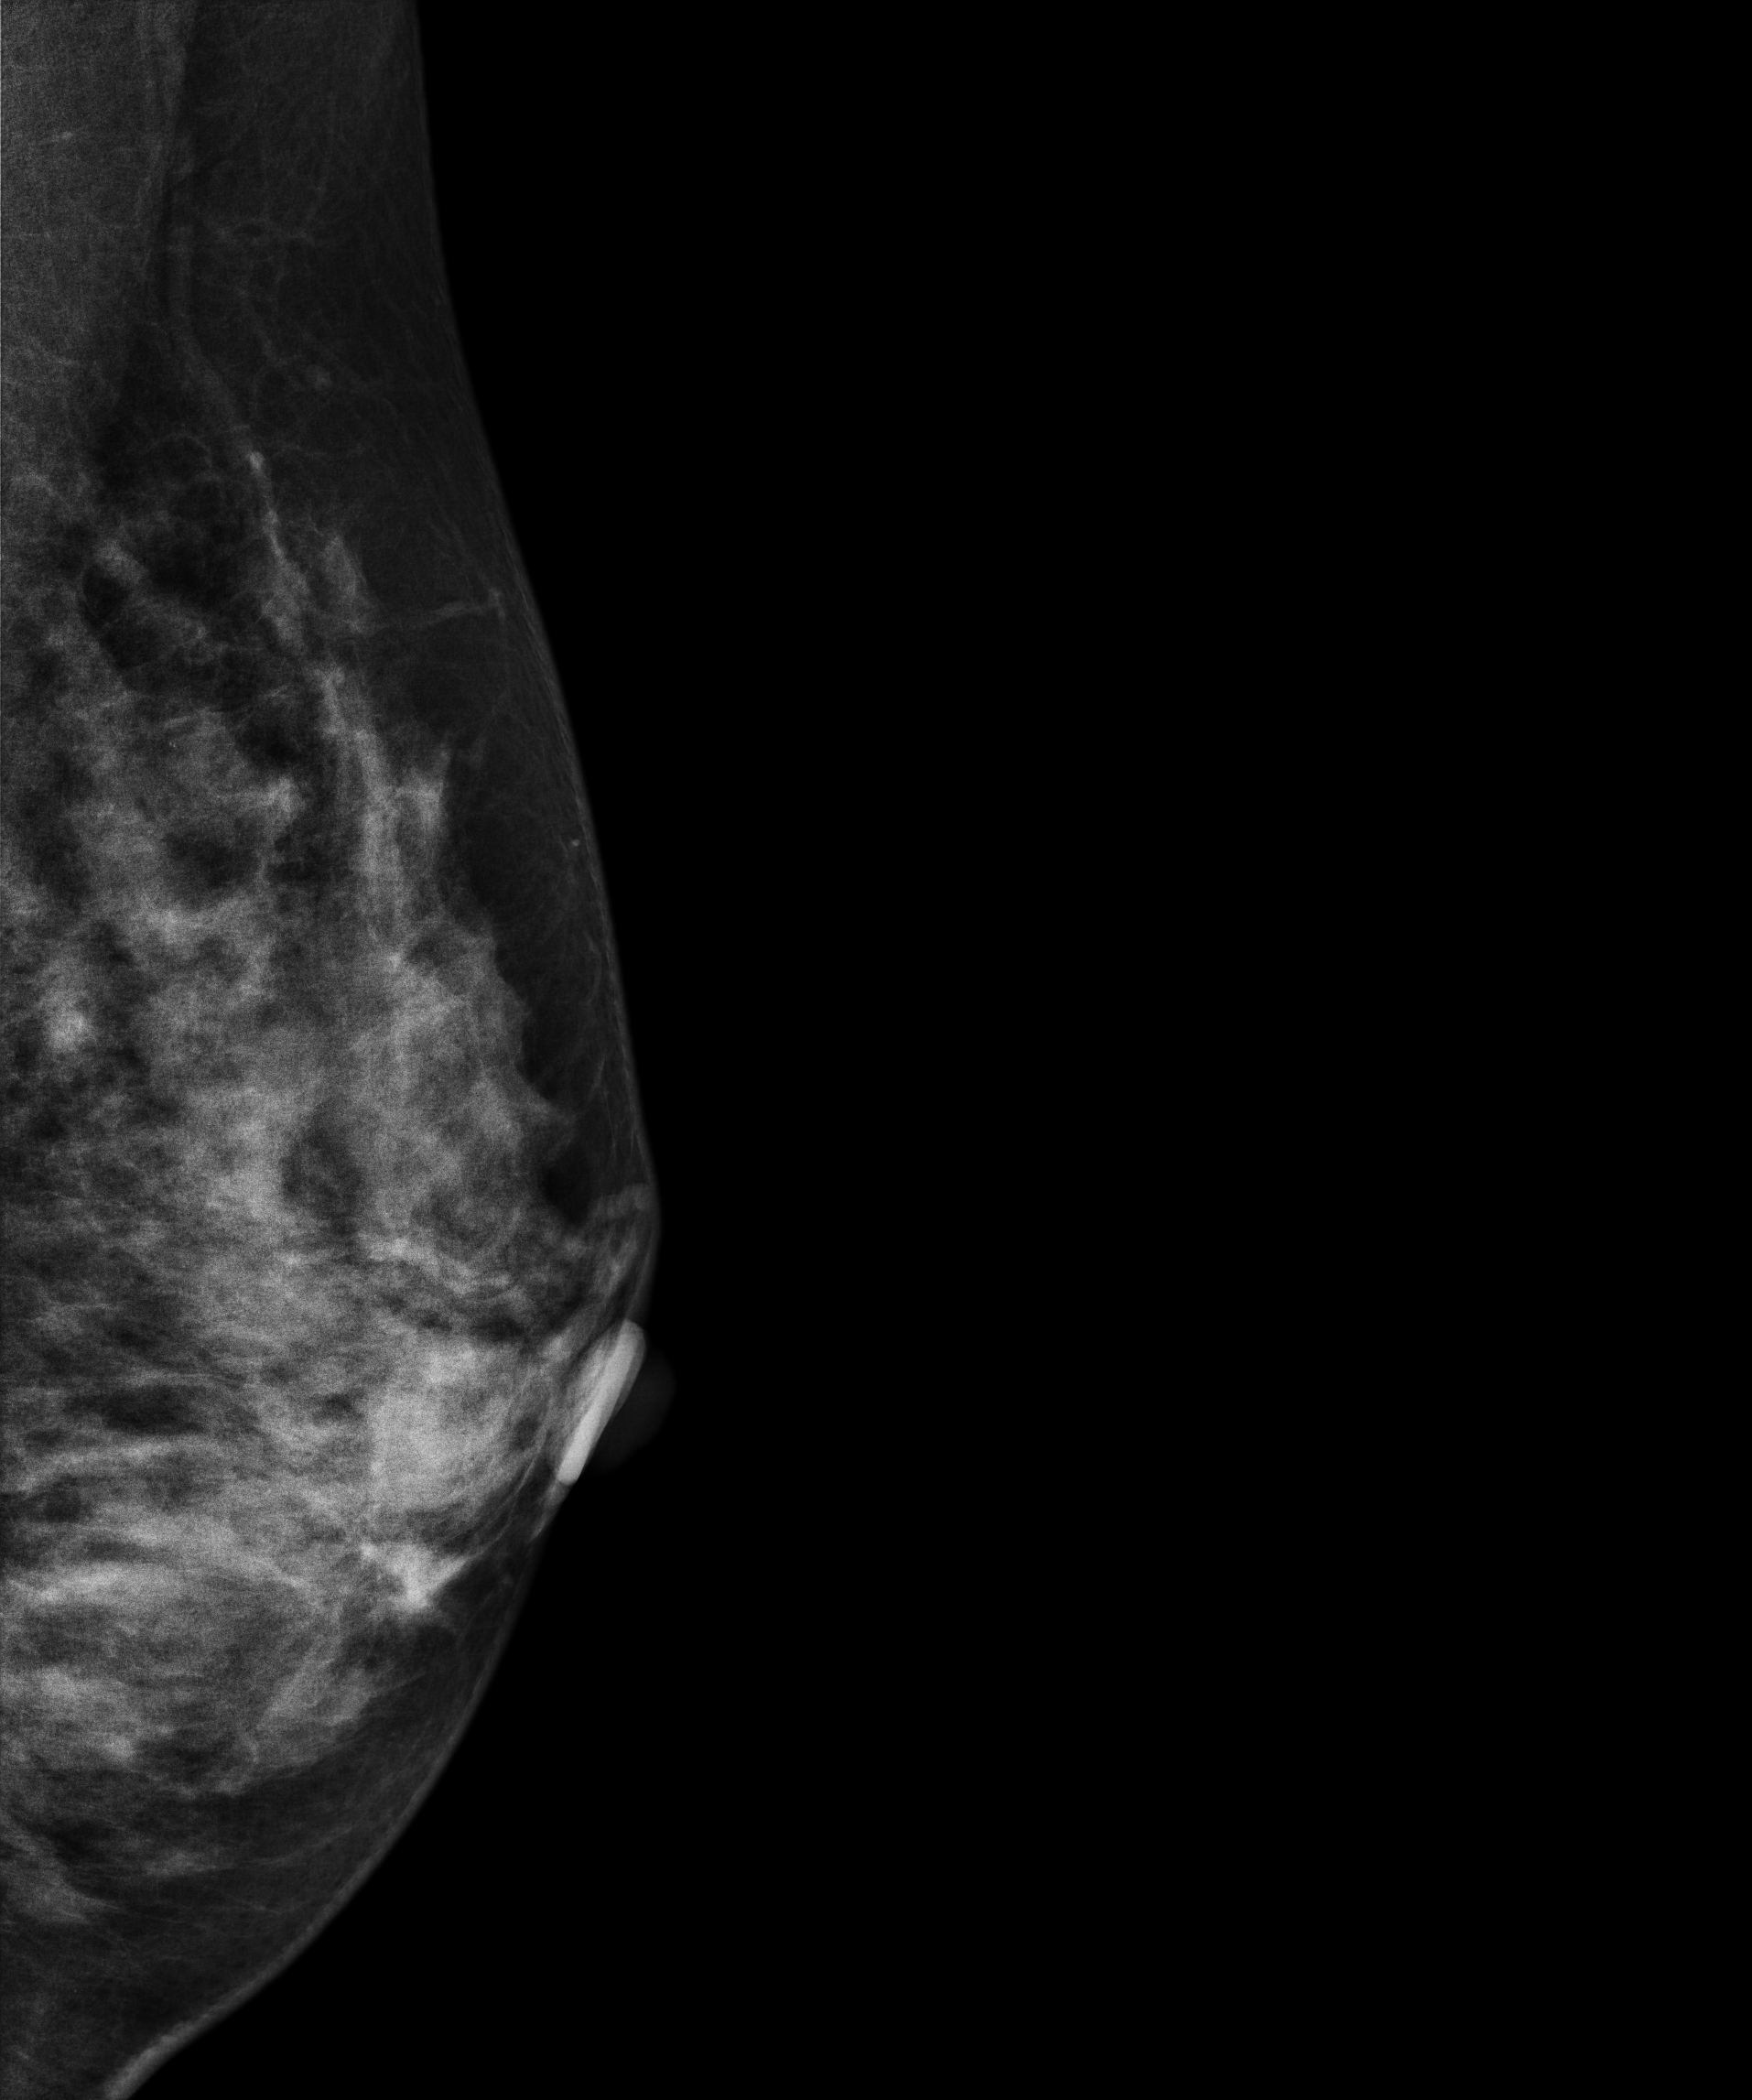
MLO mammogram of the left breast. 40 y/o patient.
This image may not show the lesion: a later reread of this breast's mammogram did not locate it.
This breast has a mass, biopsy-proven benign.